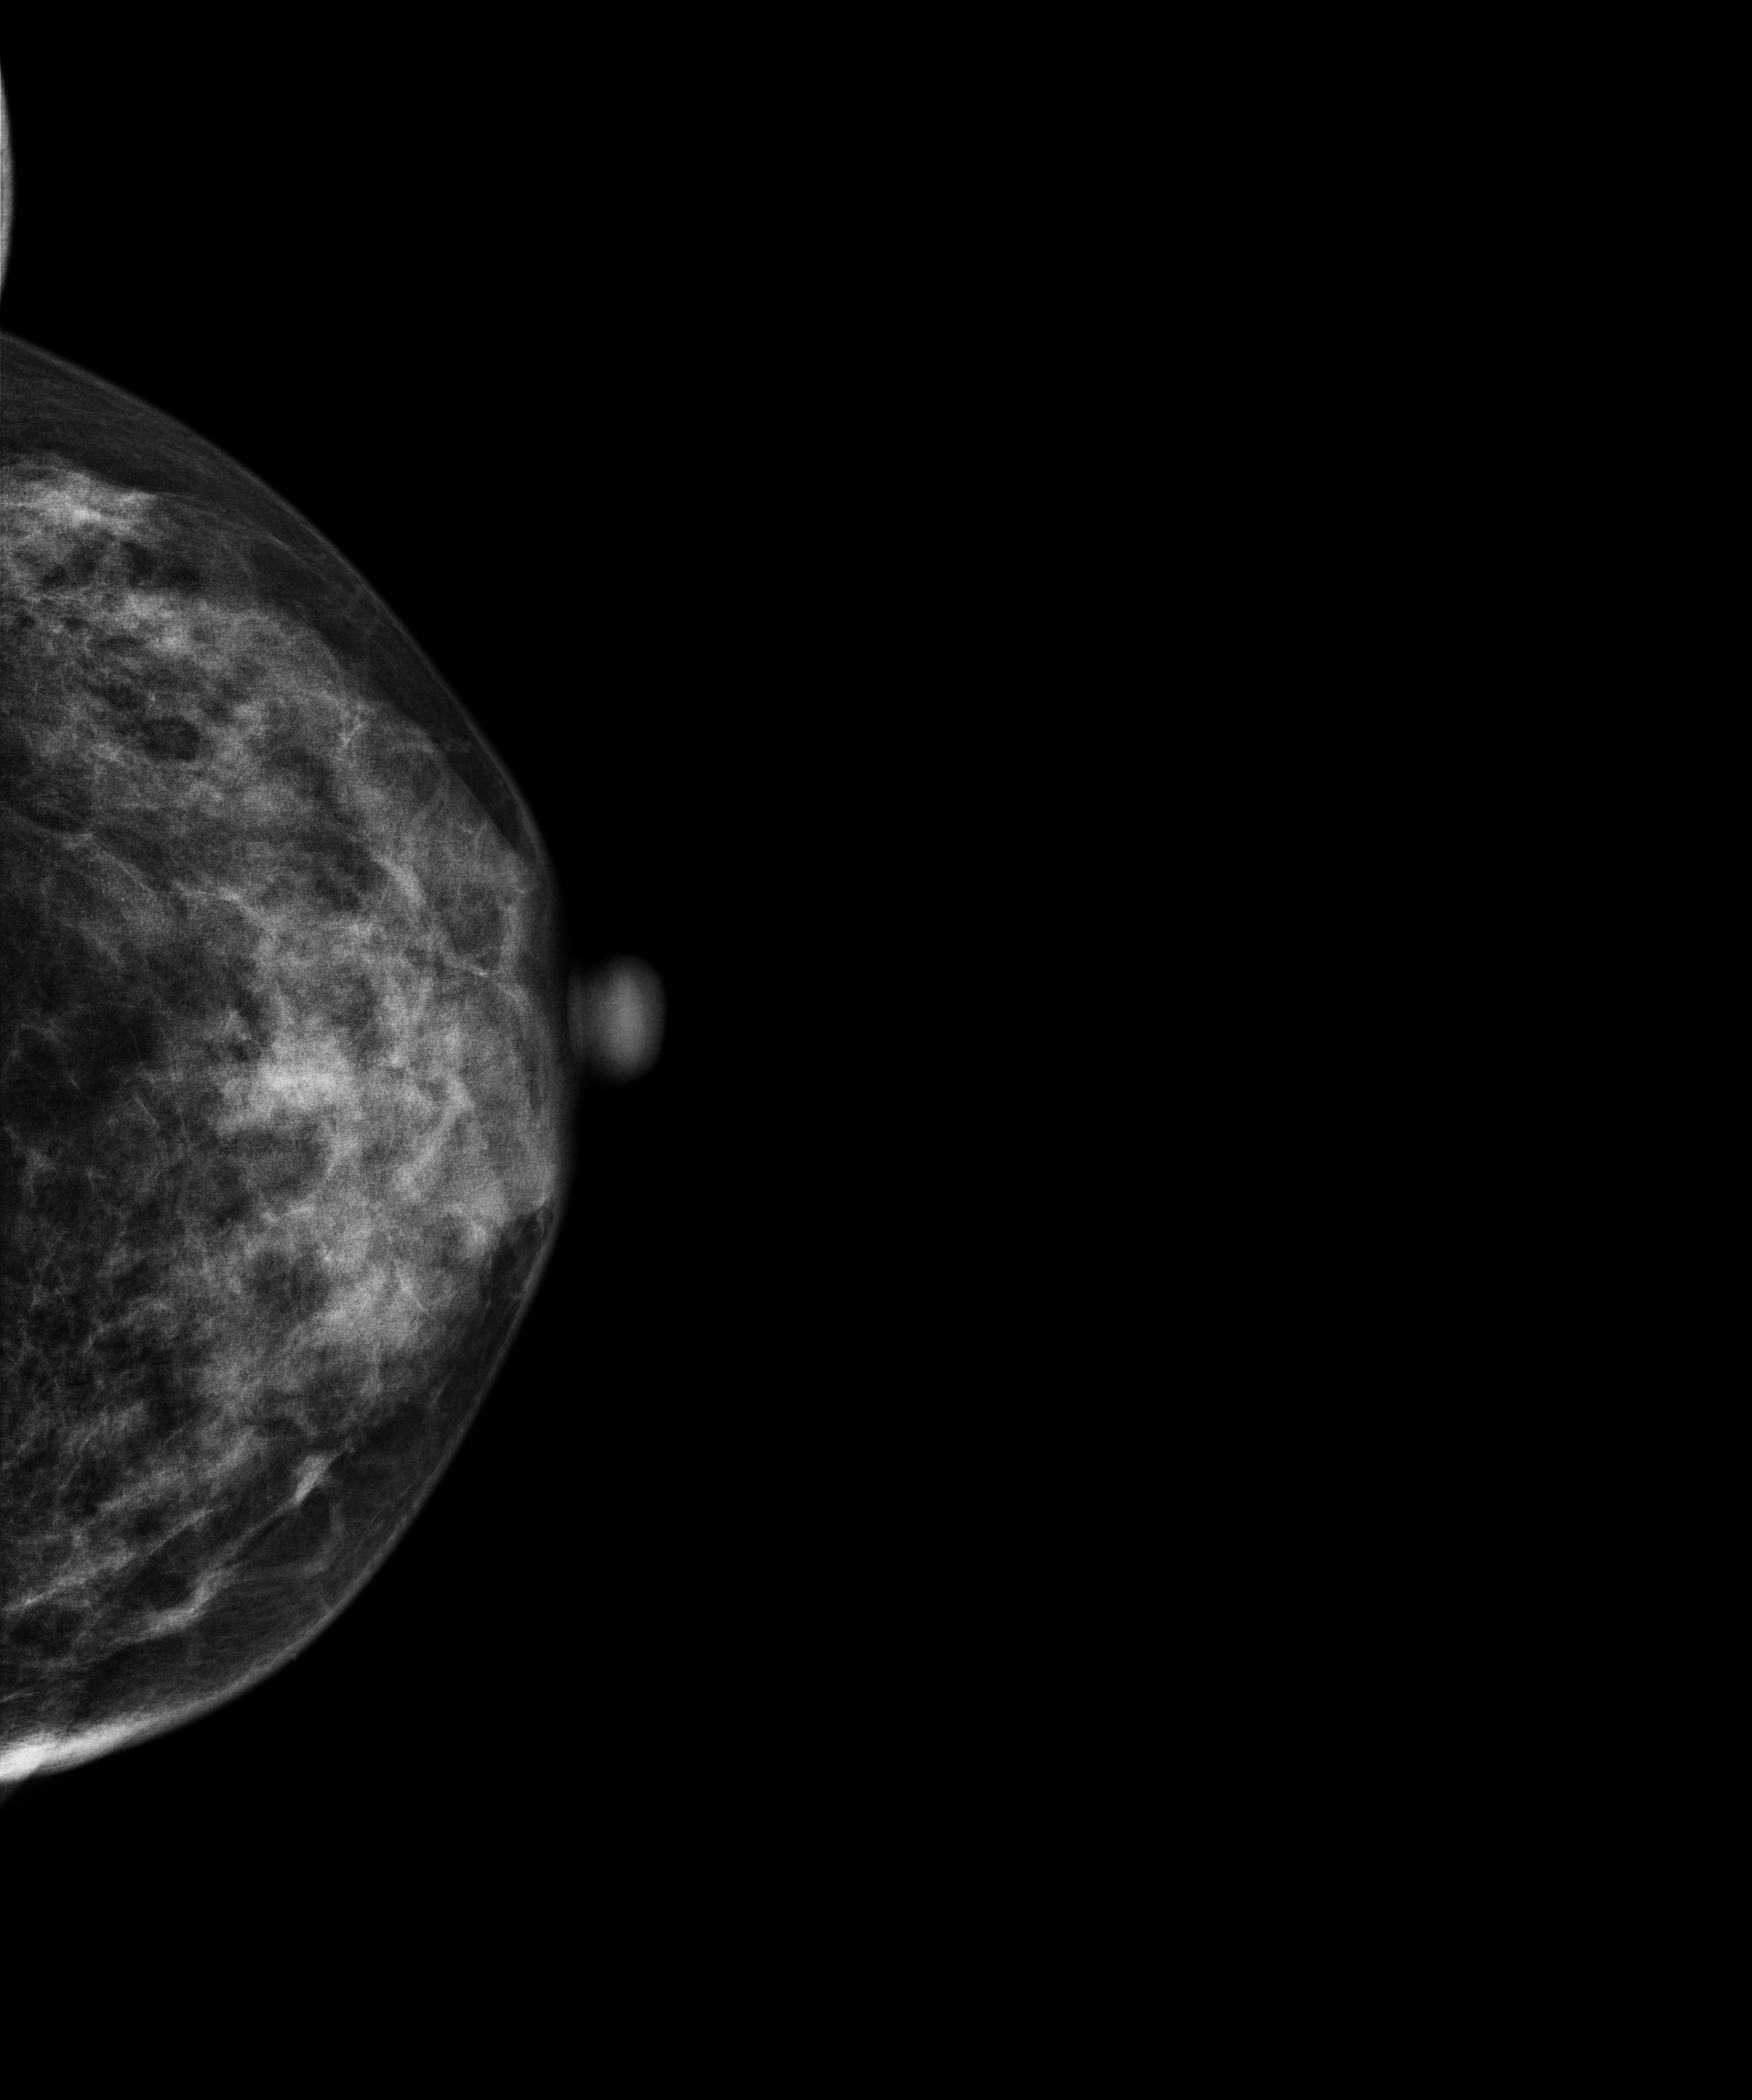
Left-breast mammogram, CC. 54-year-old patient.
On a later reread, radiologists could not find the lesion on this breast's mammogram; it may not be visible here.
This breast has calcifications, pathology-confirmed malignant. Molecular subtype: HER2-enriched.